Mammogram, right breast, cranio-caudal view. 54 y/o patient.
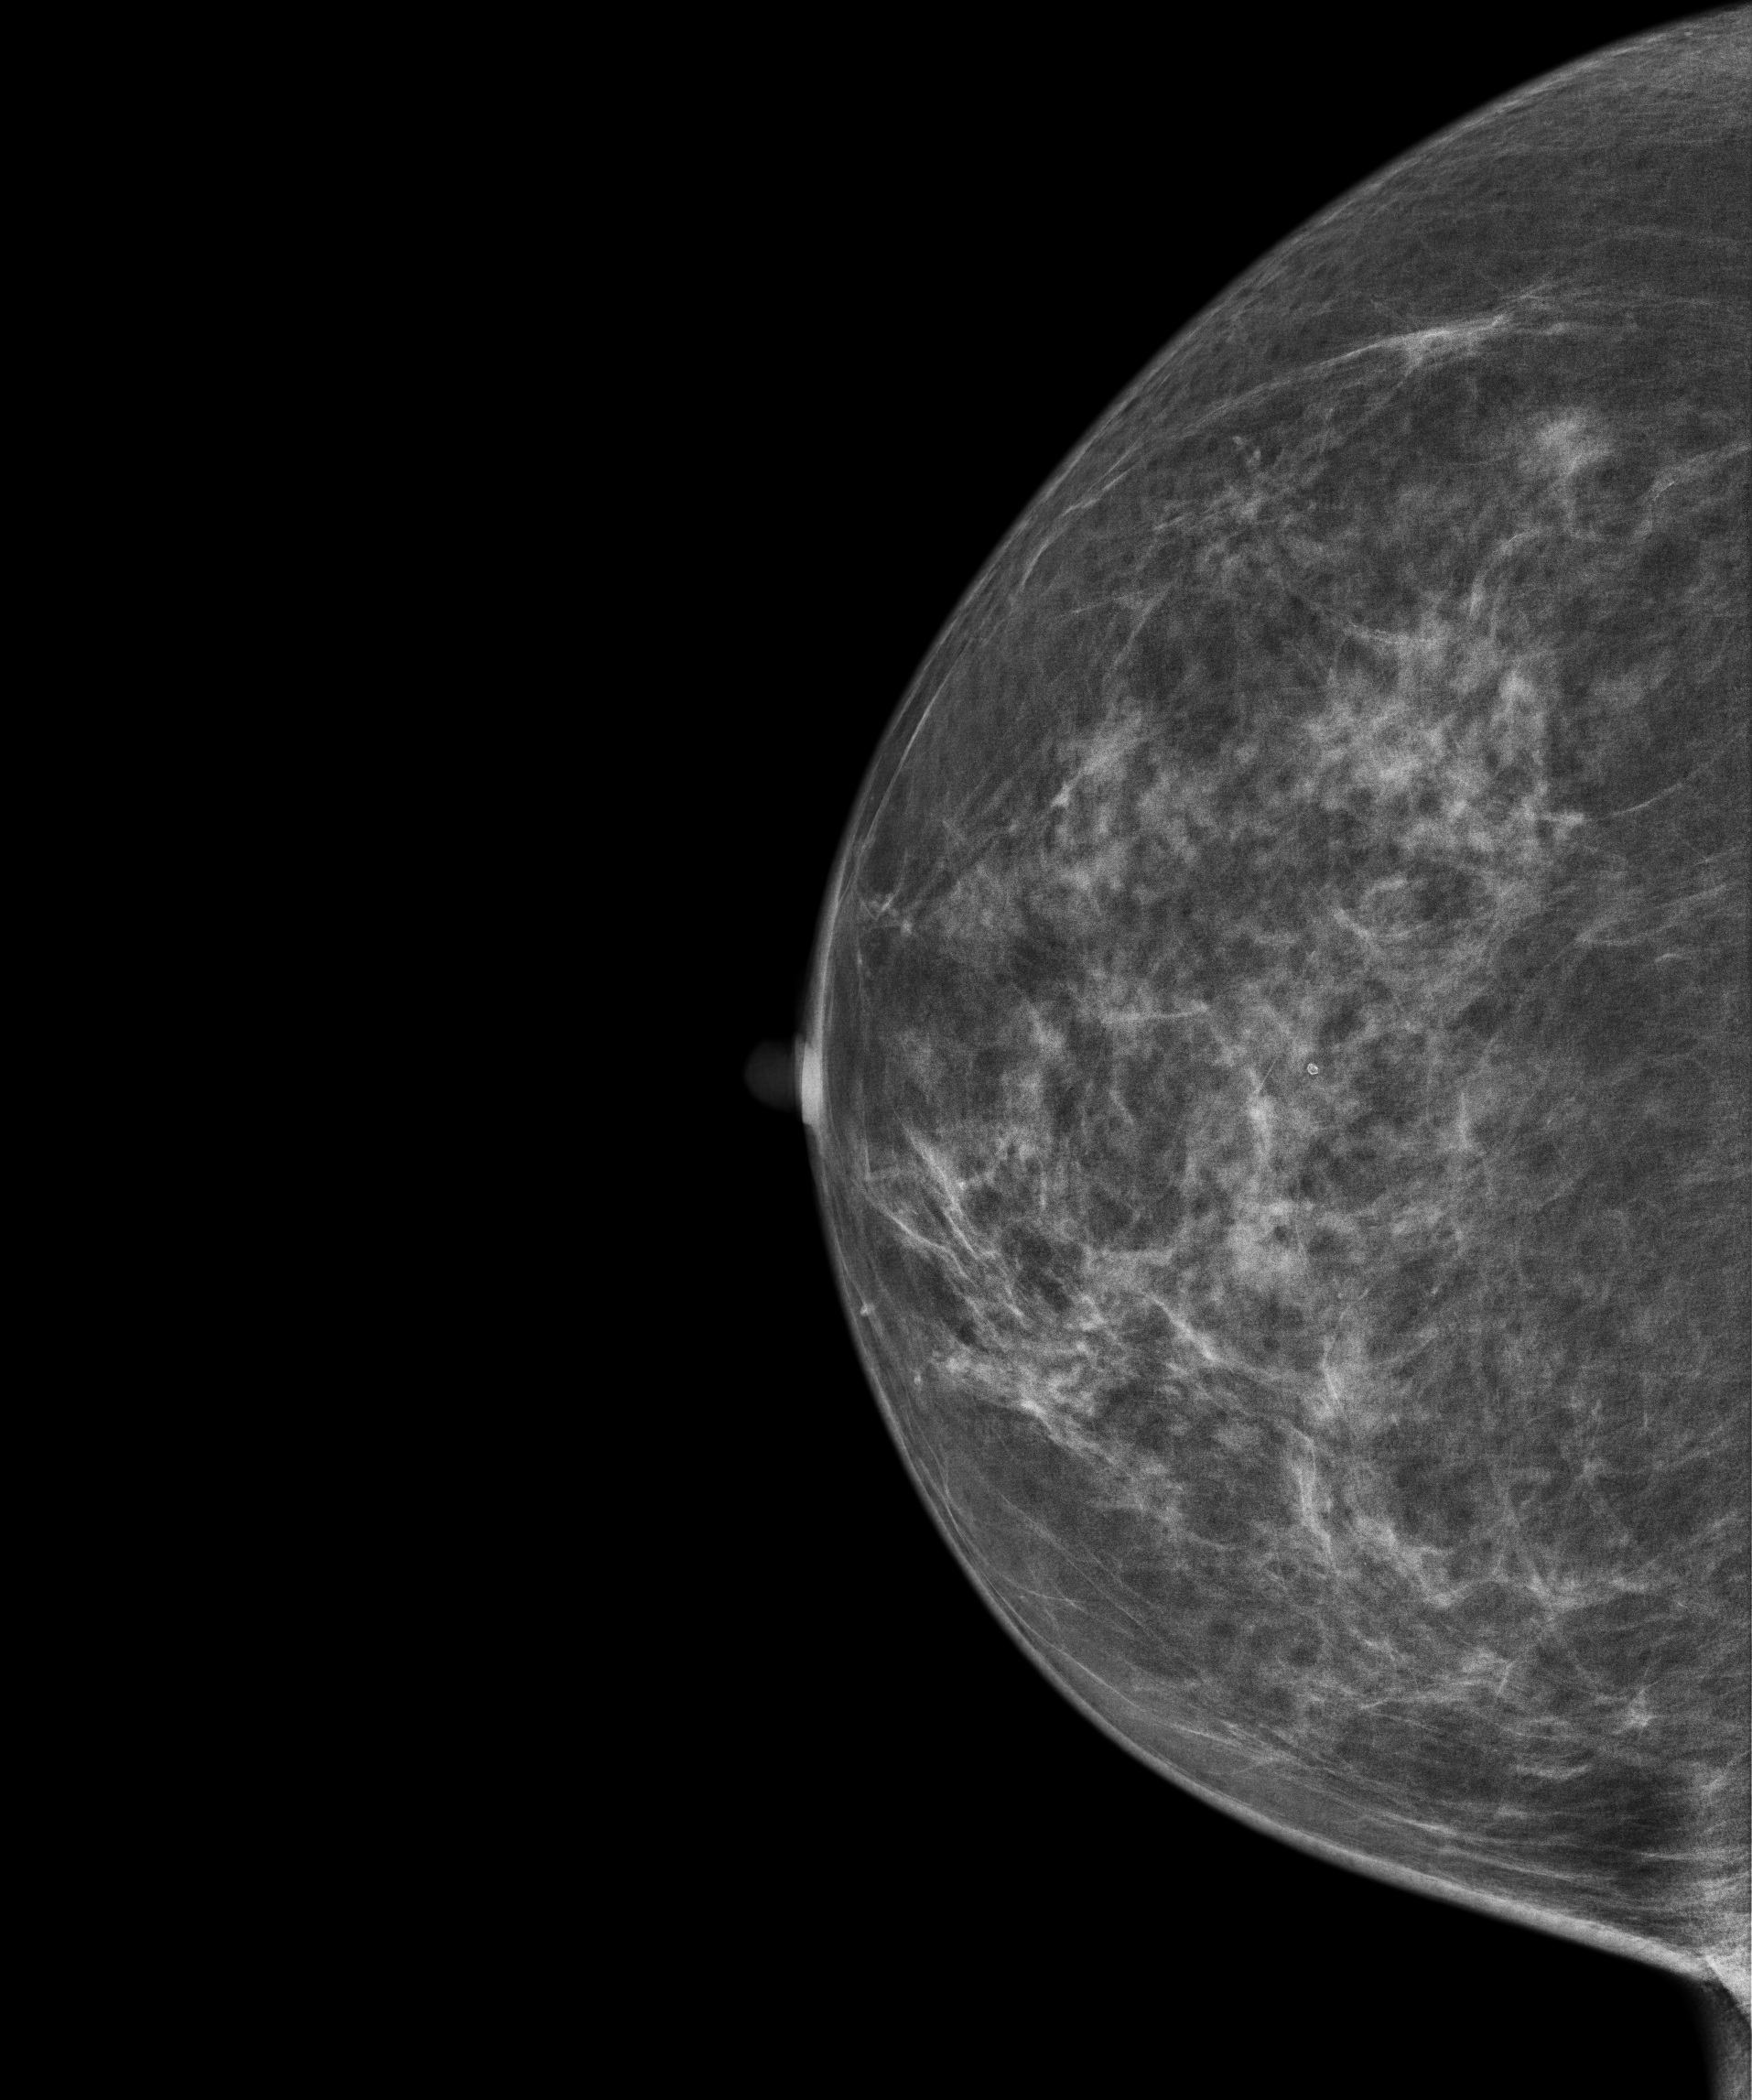
Contralateral breast — no documented abnormality on this side.